Mammogram, right breast, MLO view. 39 y/o patient.
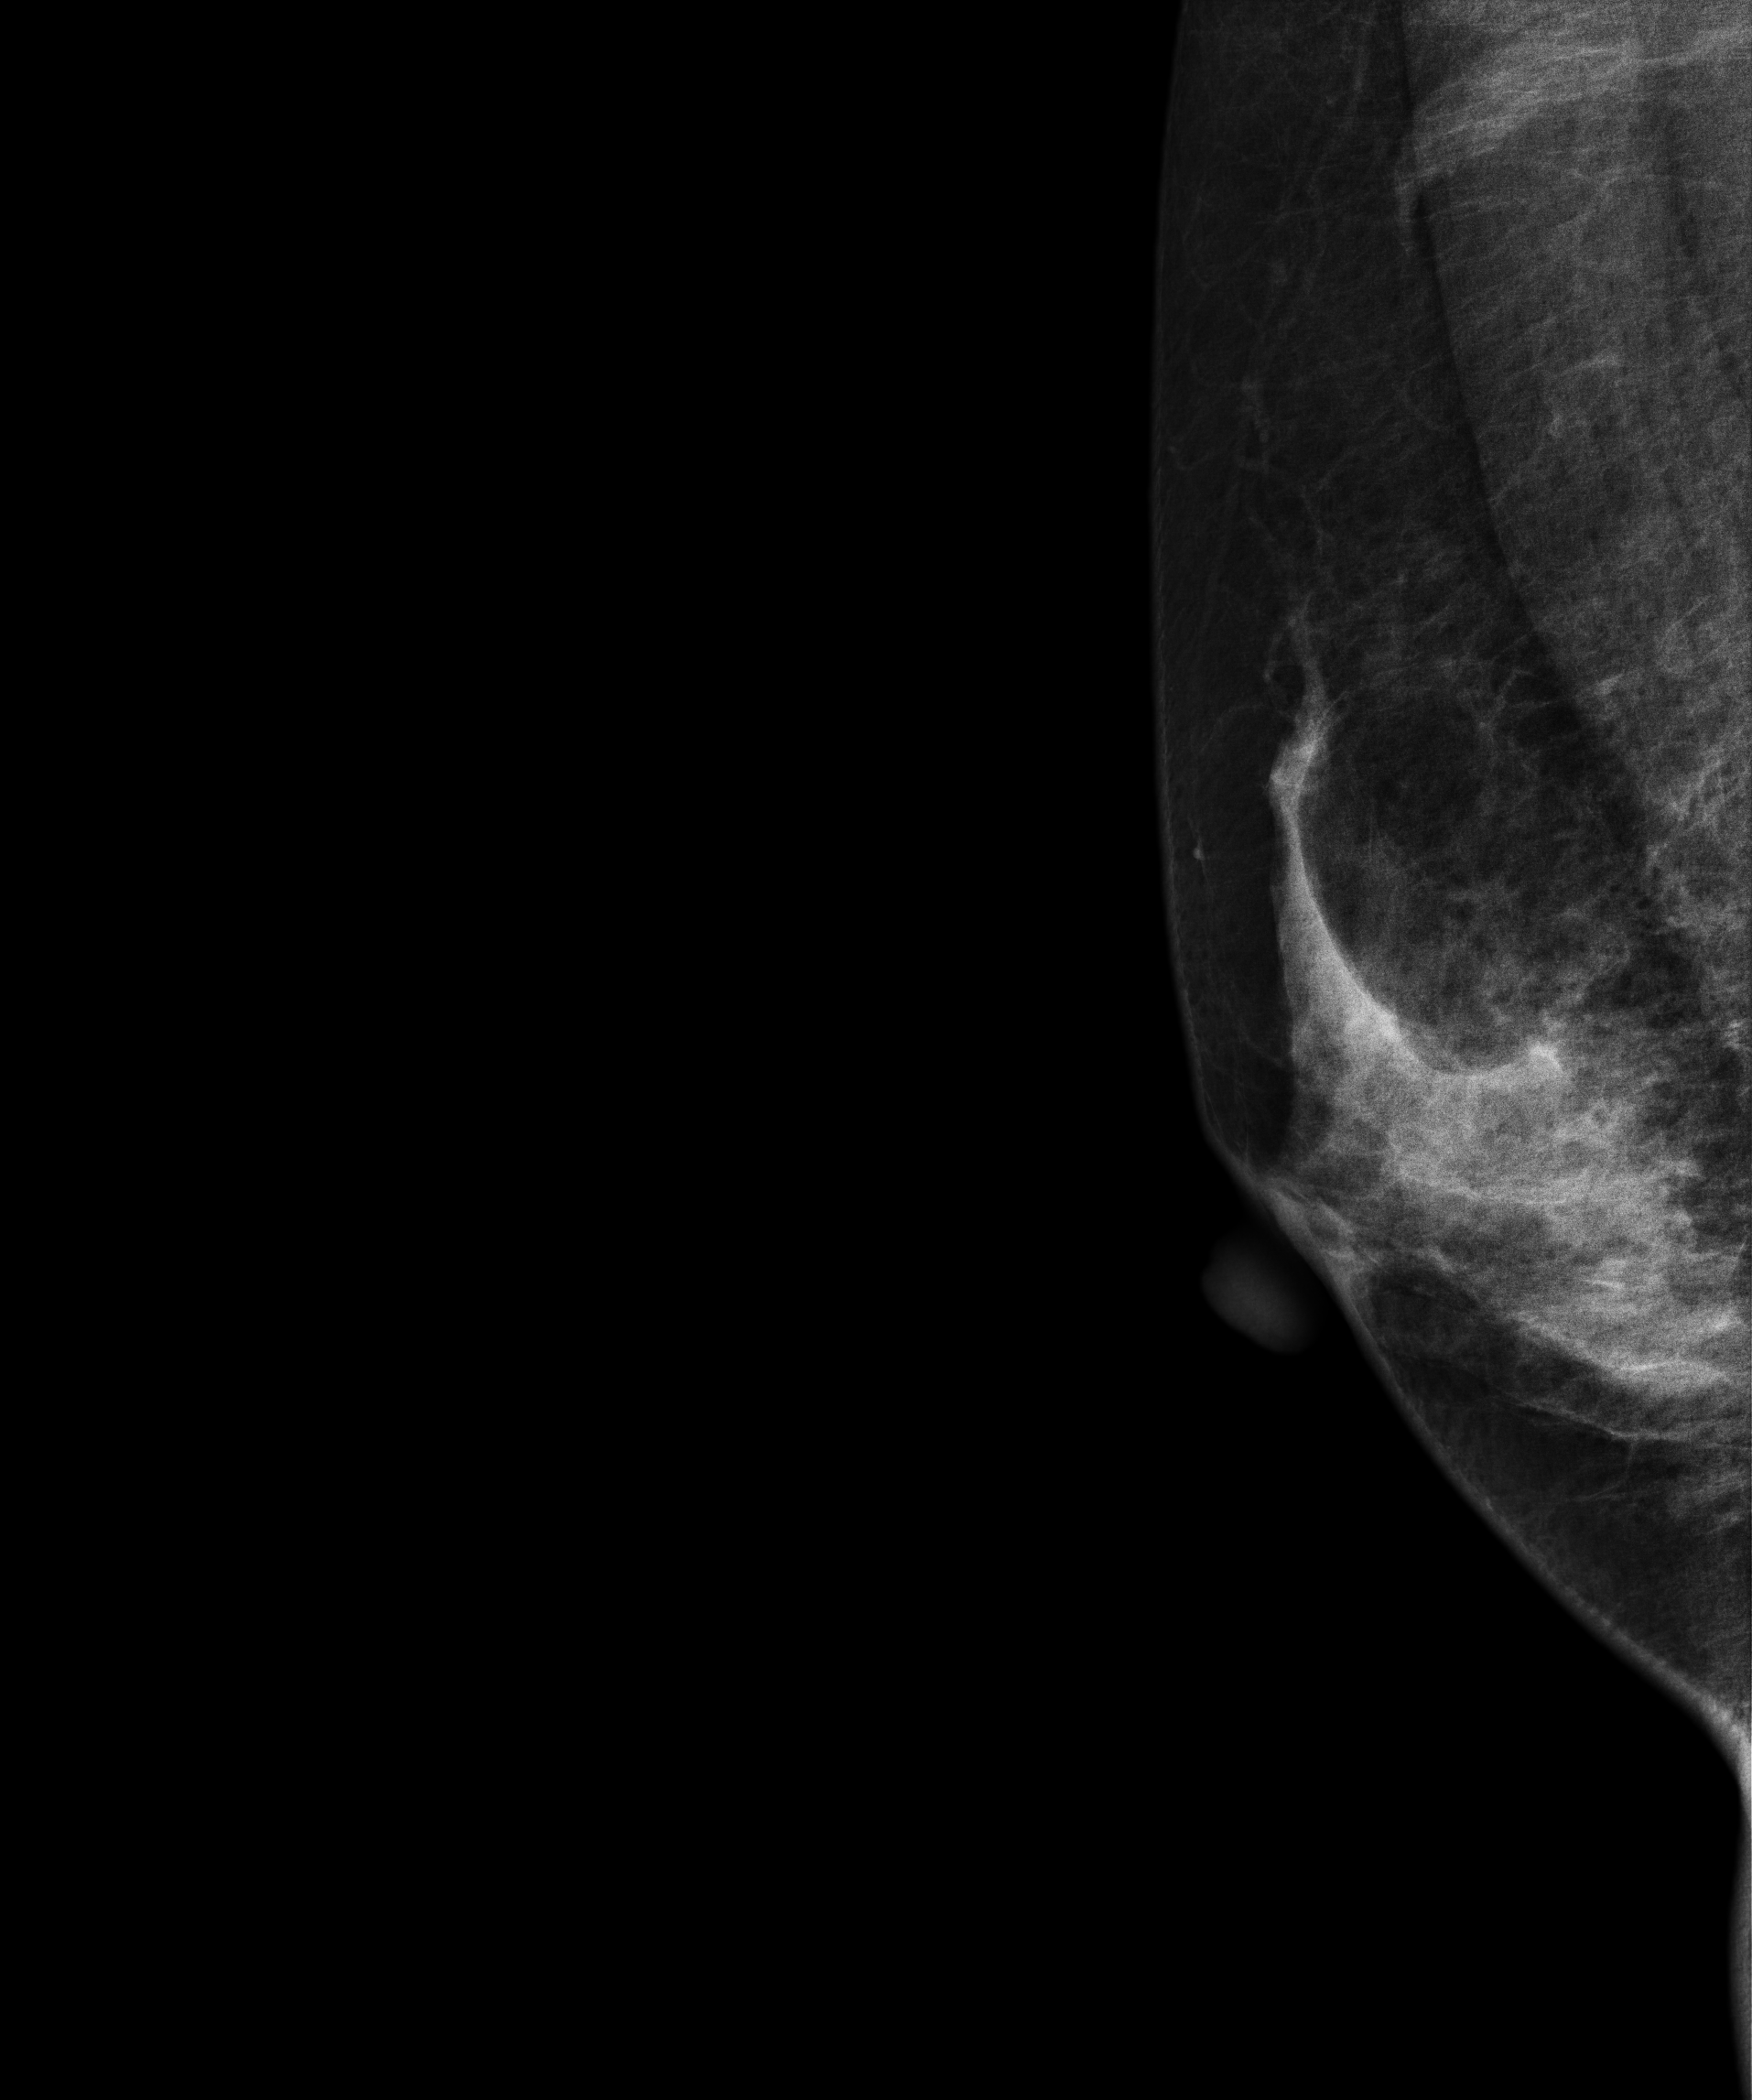
This breast has a mass, biopsy-proven benign.